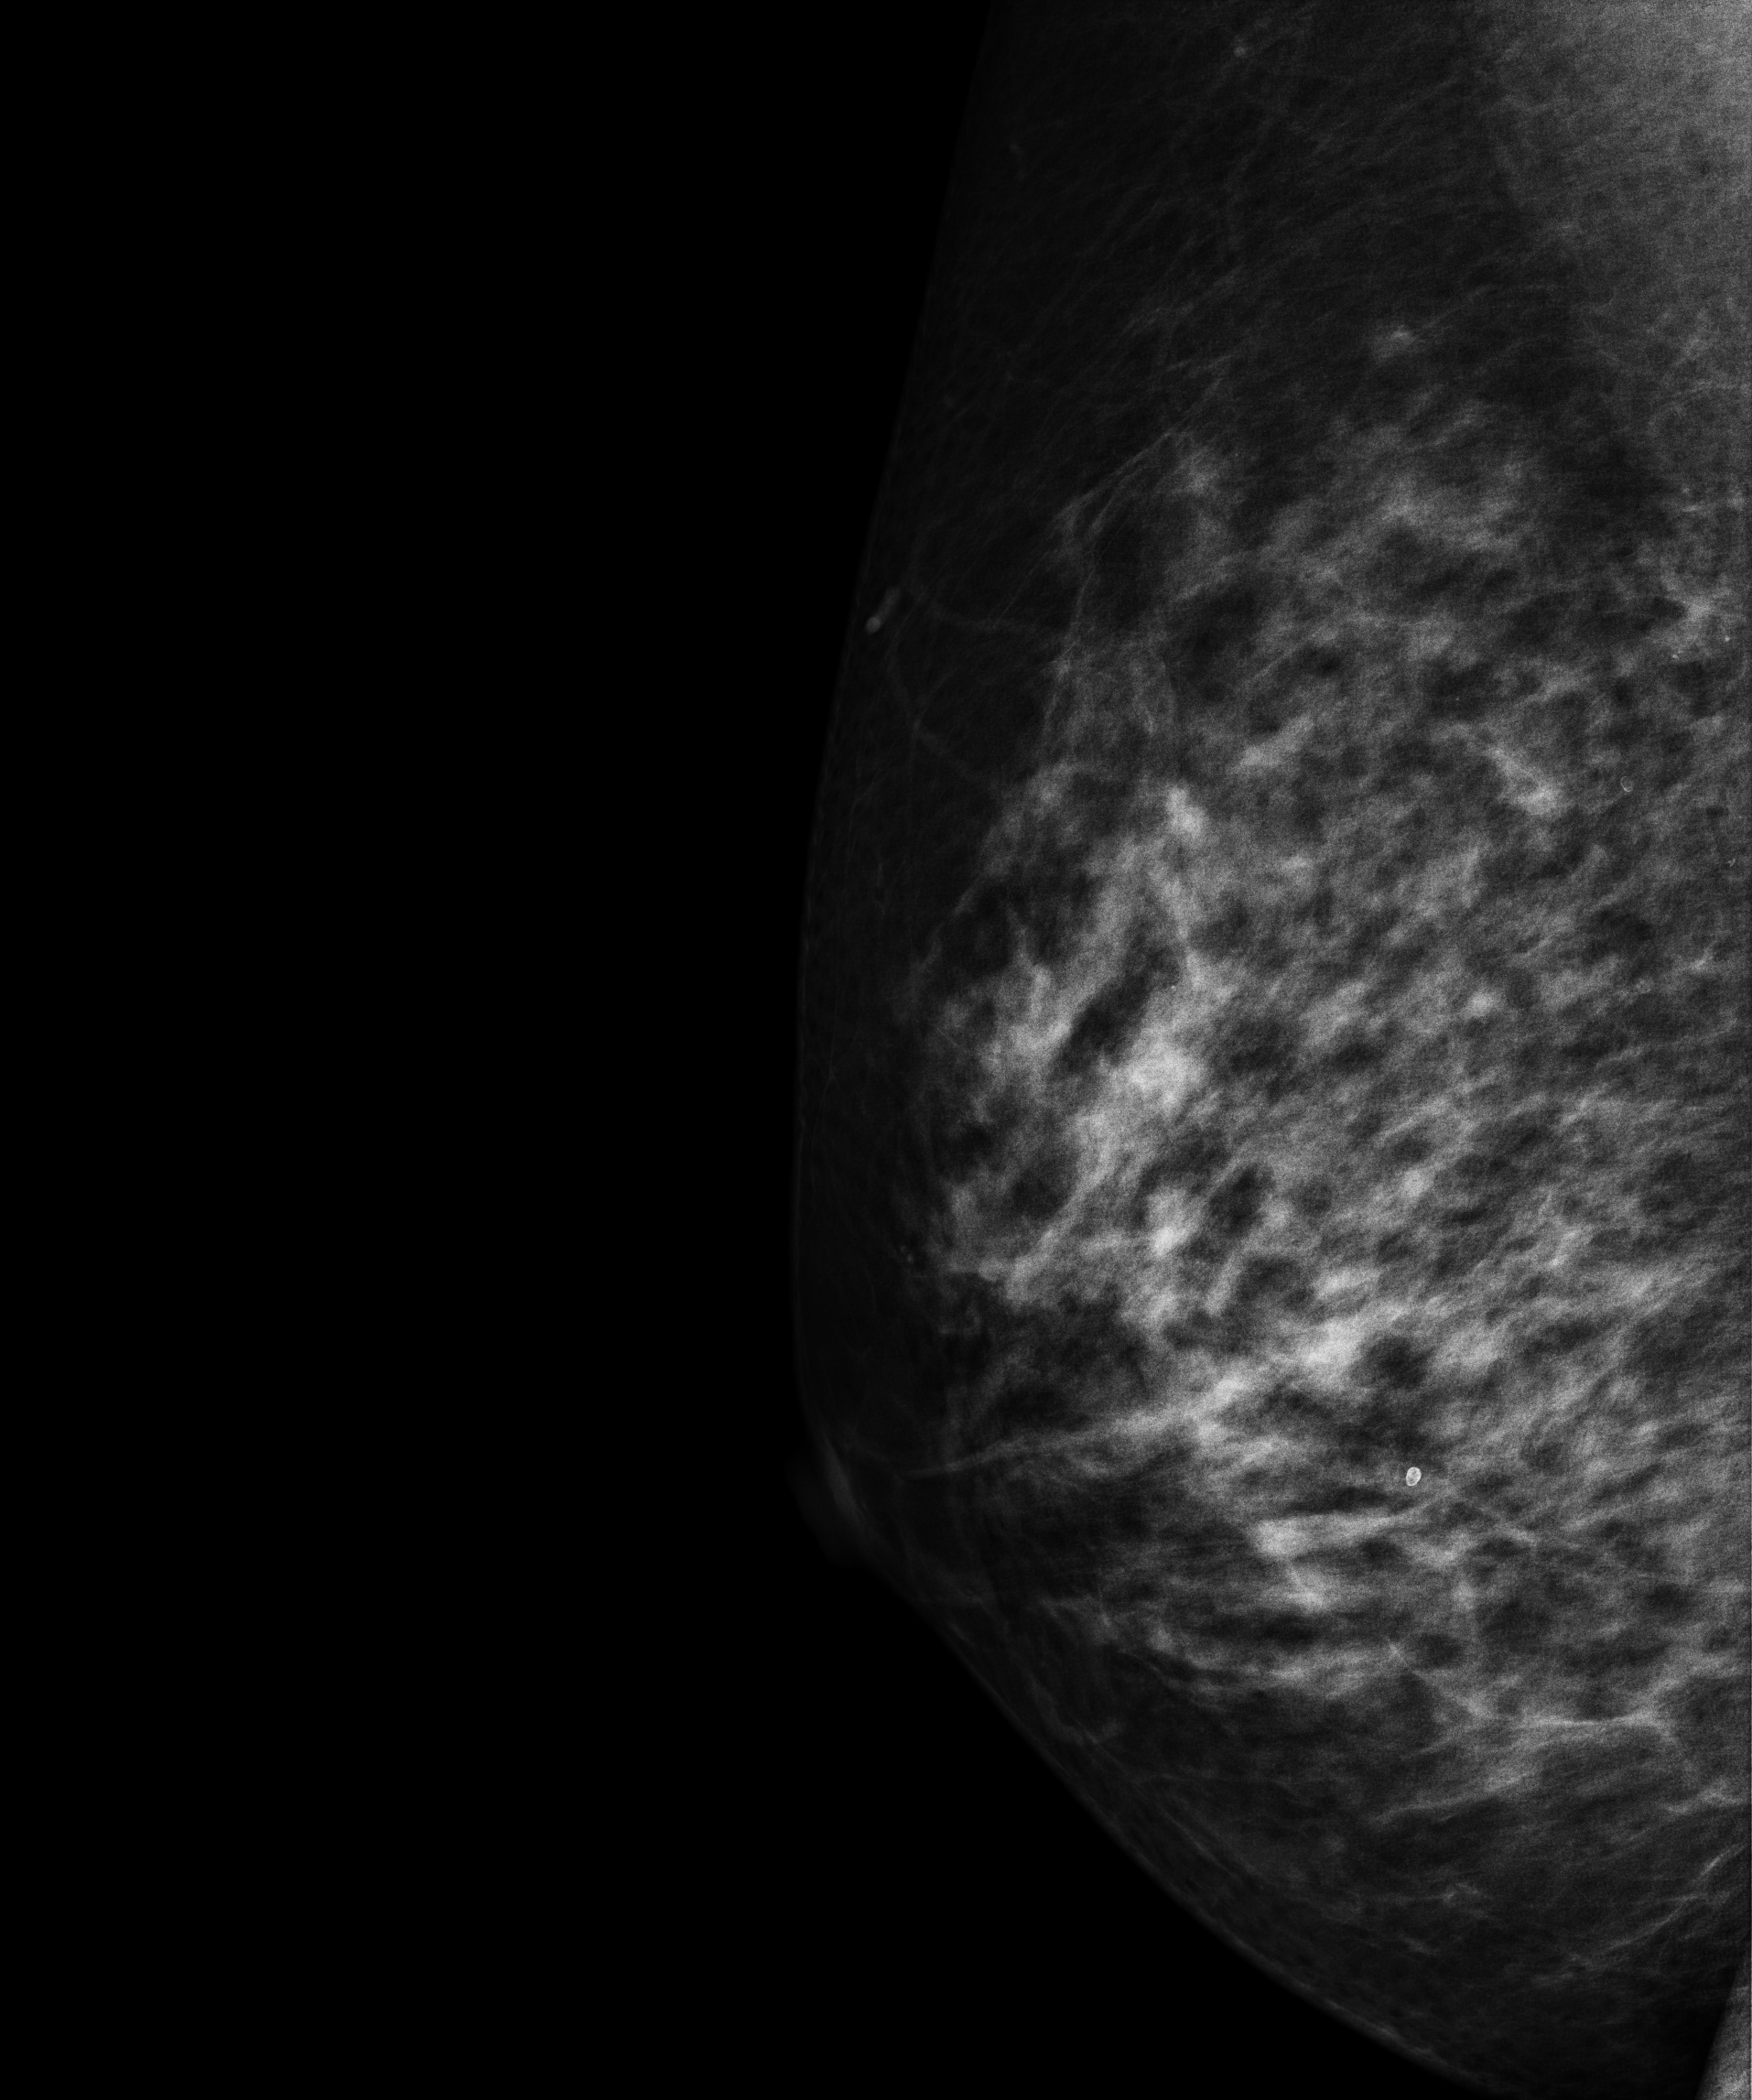
MLO mammogram of the right breast. Patient age 46.
Contralateral breast — no documented abnormality on this side.